Digital mammography. Left breast, medio-lateral oblique projection. 32-year-old patient.
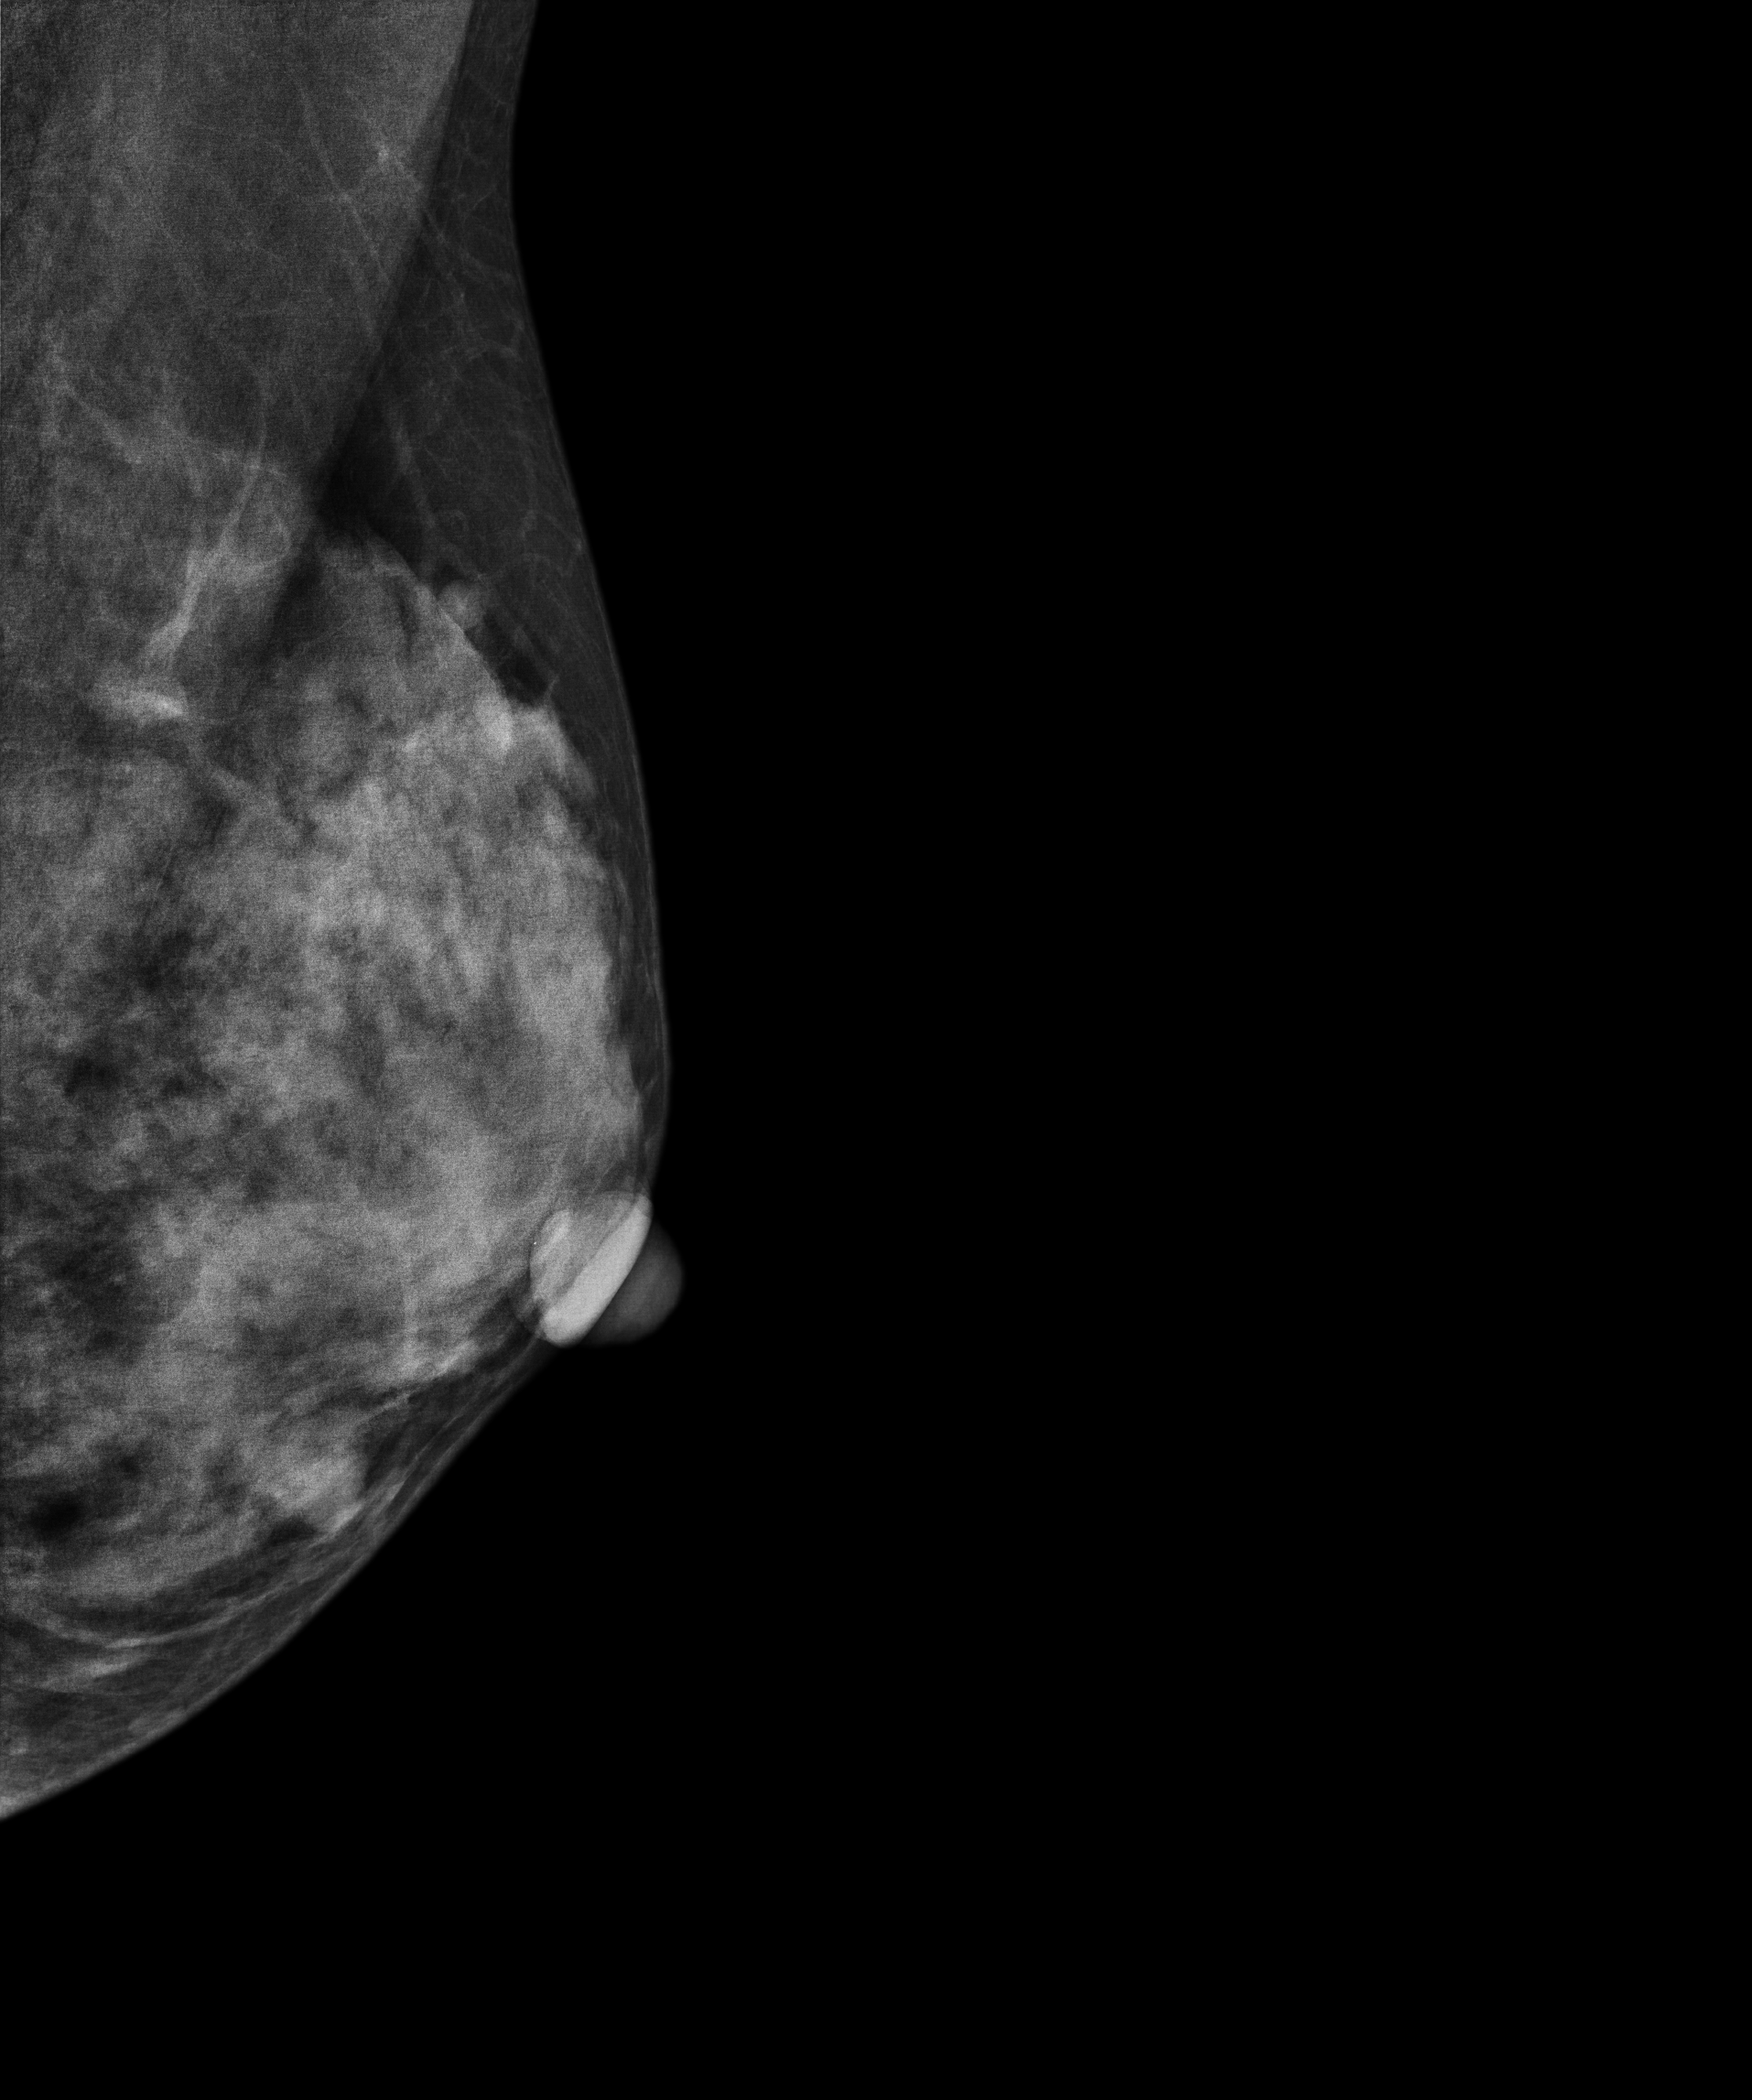
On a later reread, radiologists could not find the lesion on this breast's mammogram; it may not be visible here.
This breast has a mass, biopsy-proven benign.